Right-breast mammogram, MLO. Patient age 47.
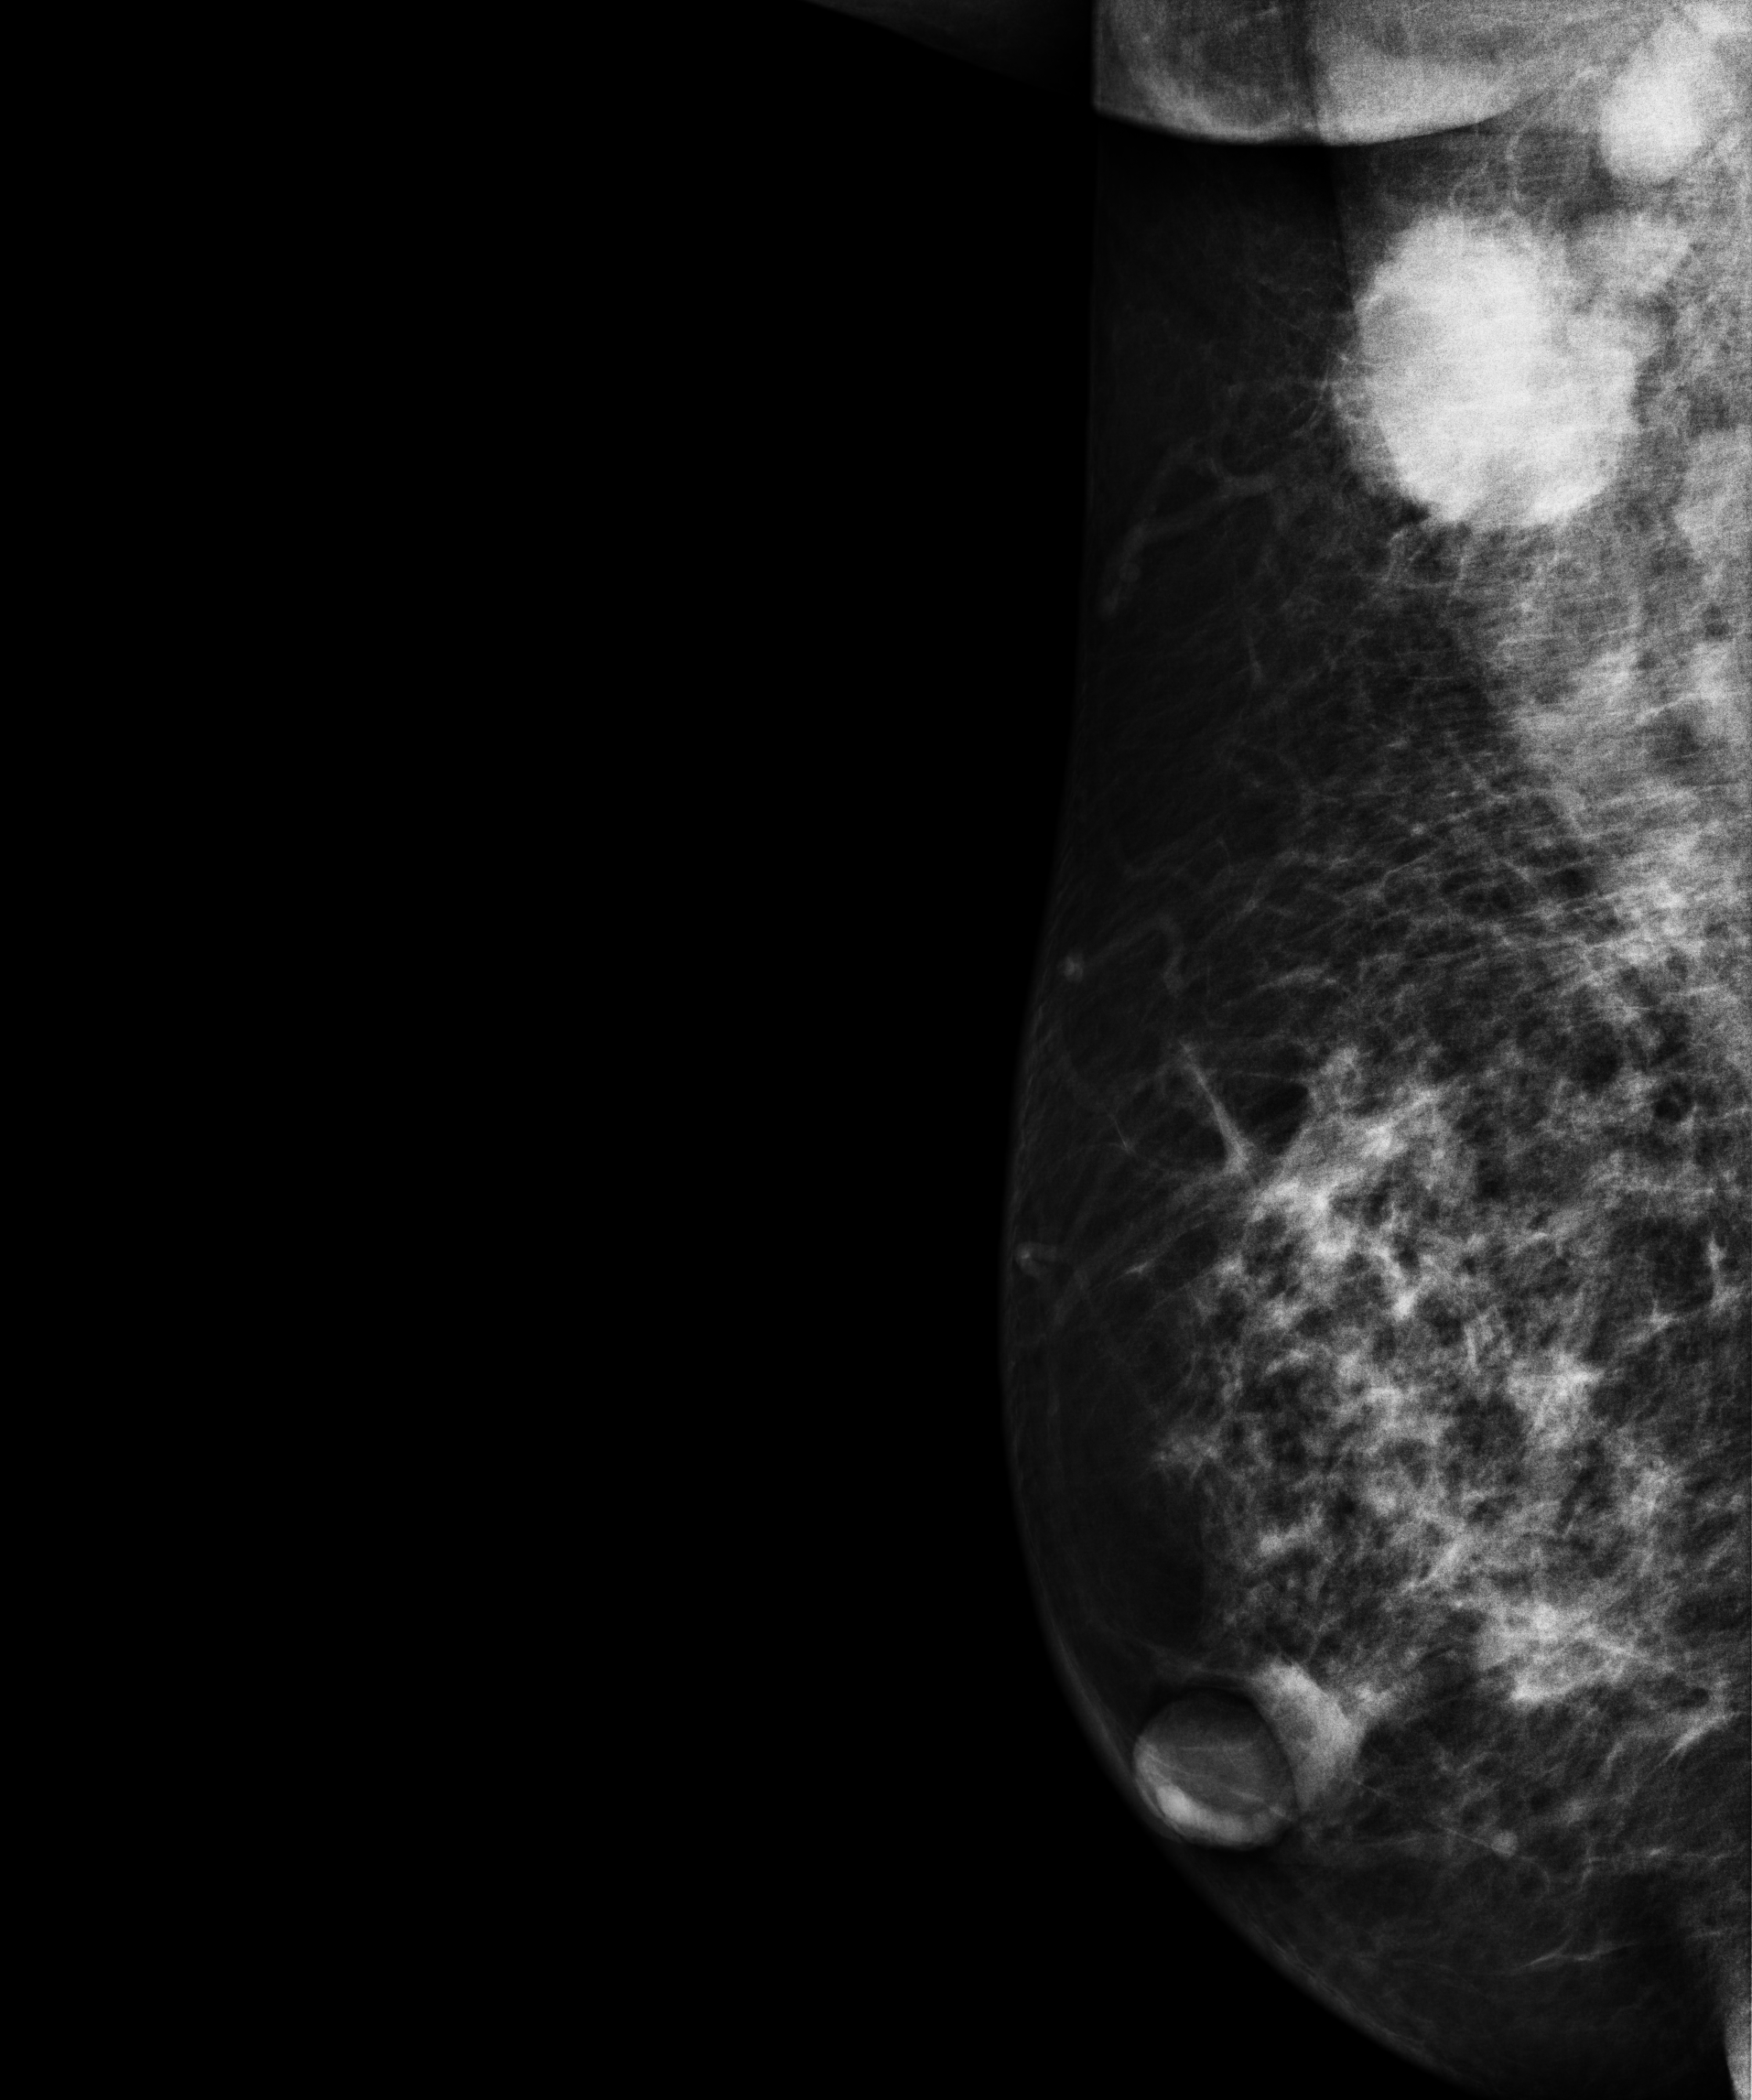
This breast has a mass, biopsy-proven malignant. Molecular subtype: HER2-enriched.